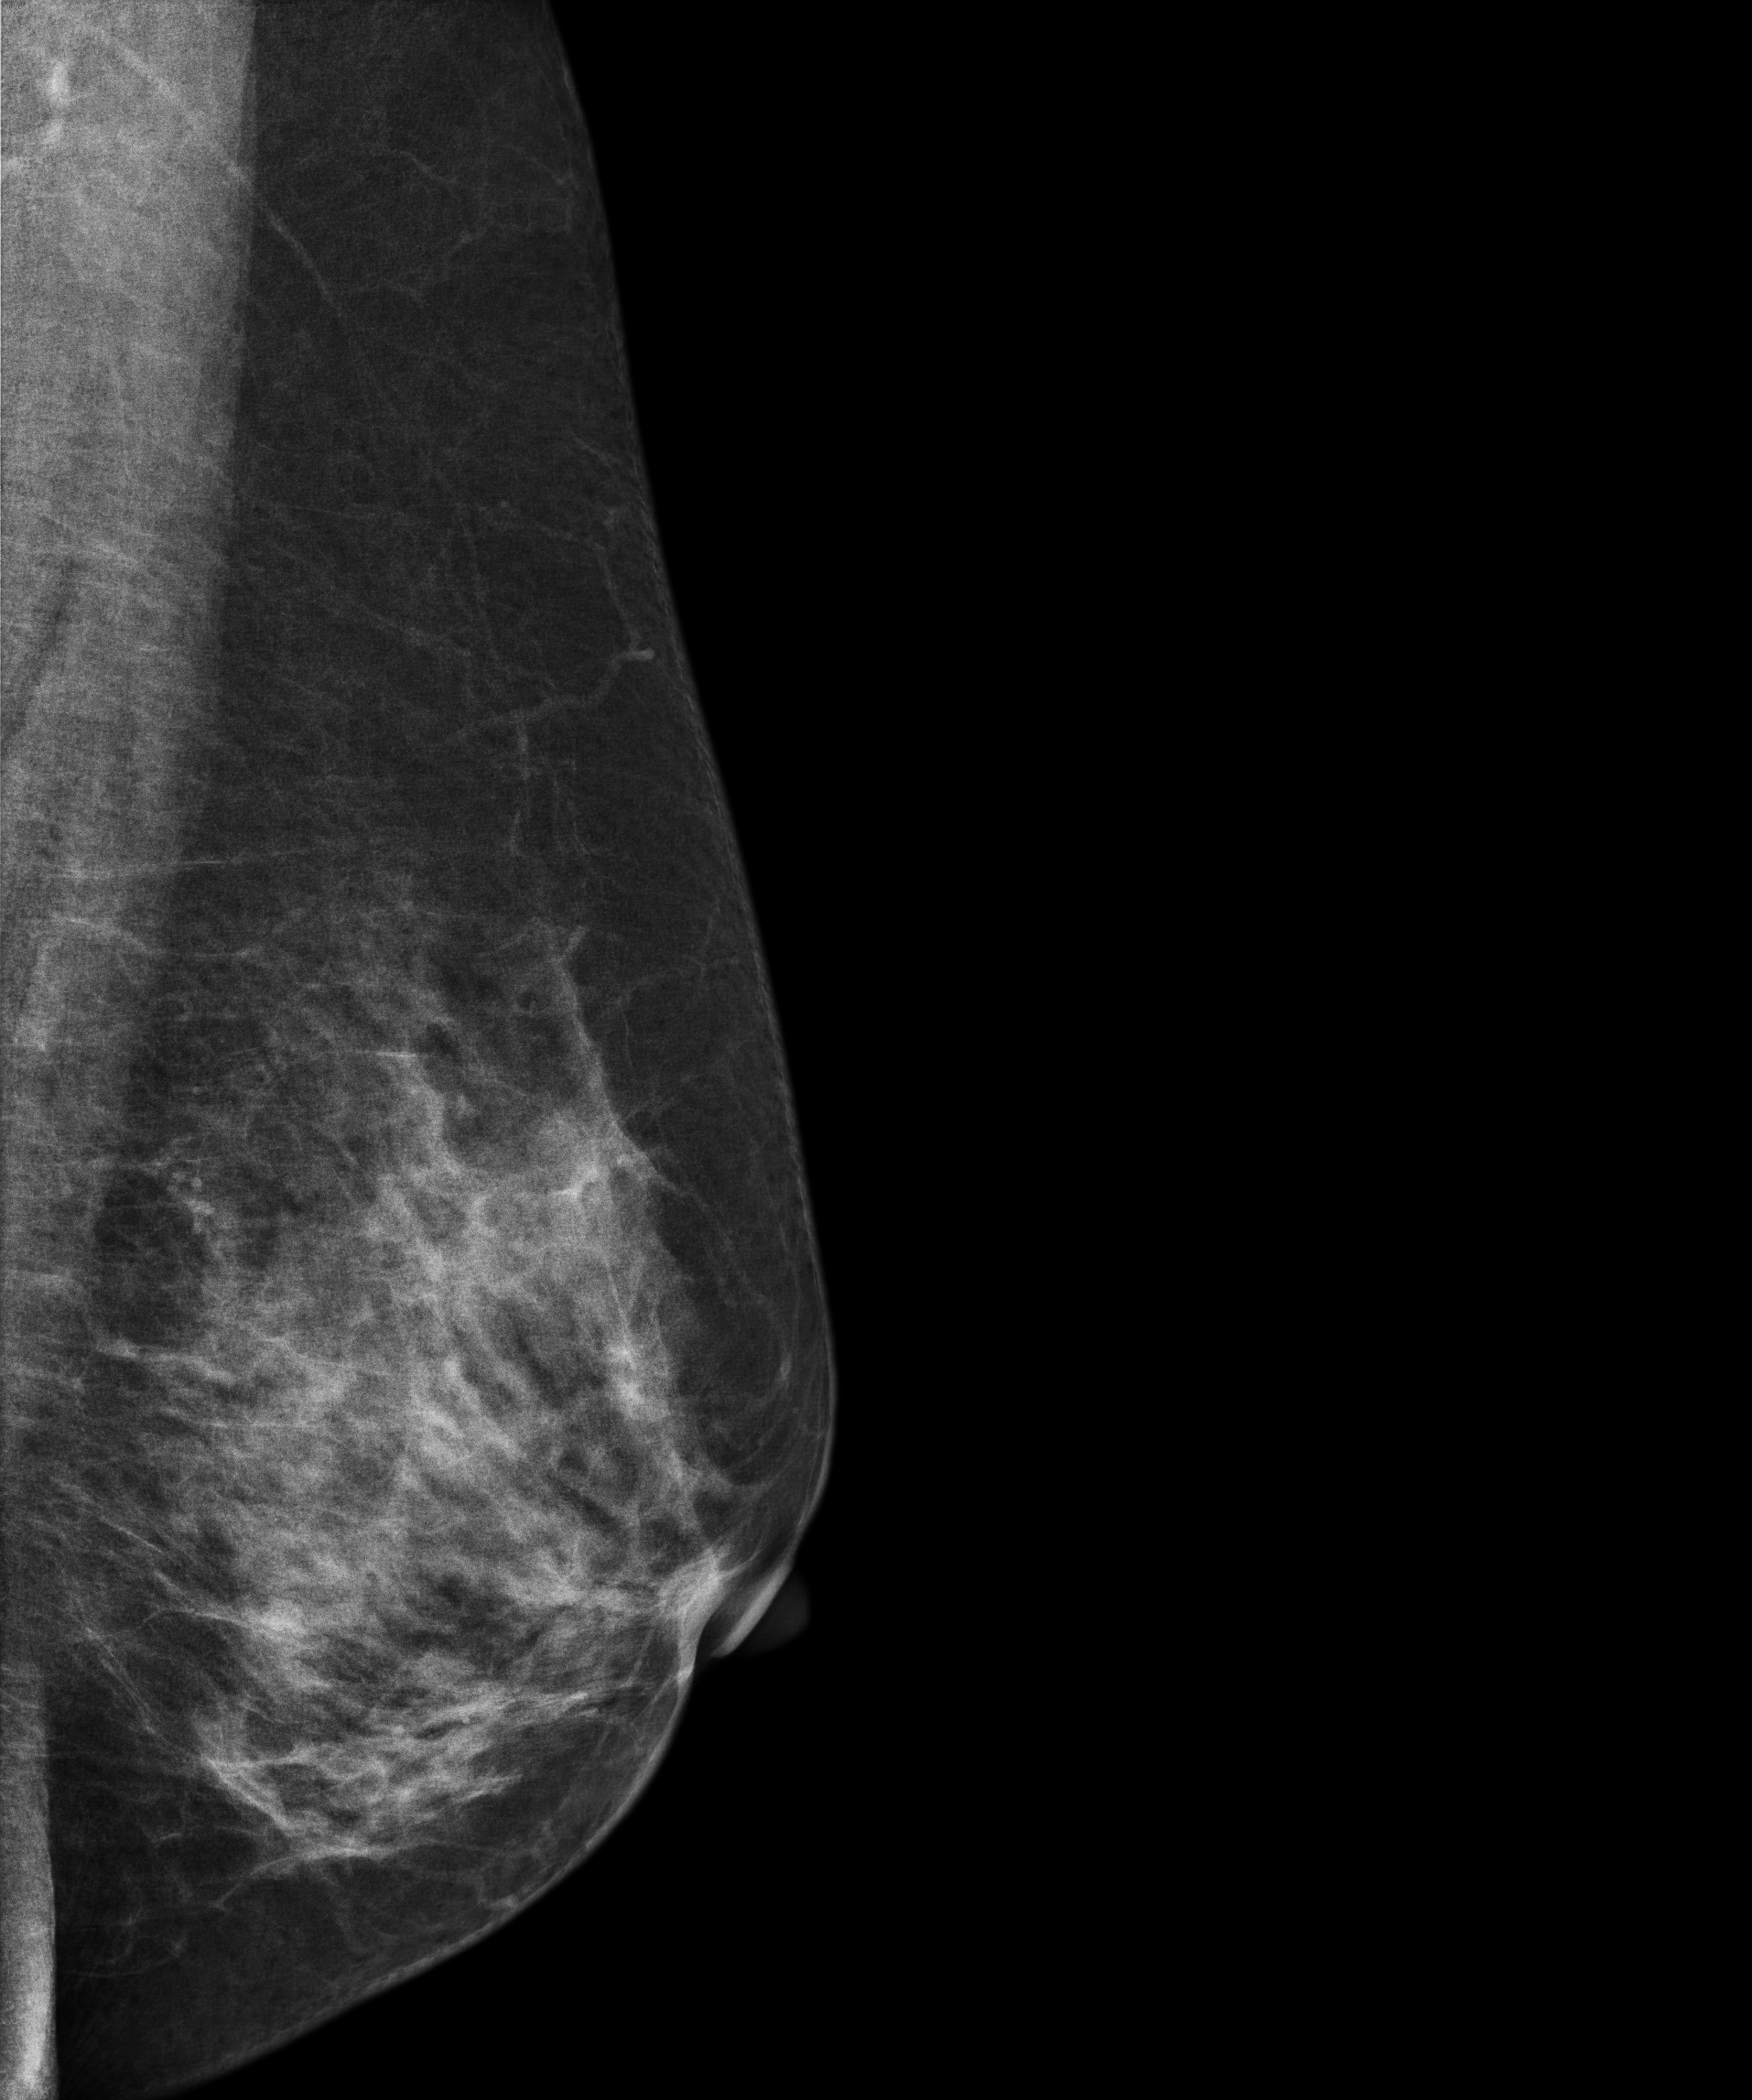
MLO mammogram of the left breast. 64-year-old patient.
Contralateral breast — no documented abnormality on this side.